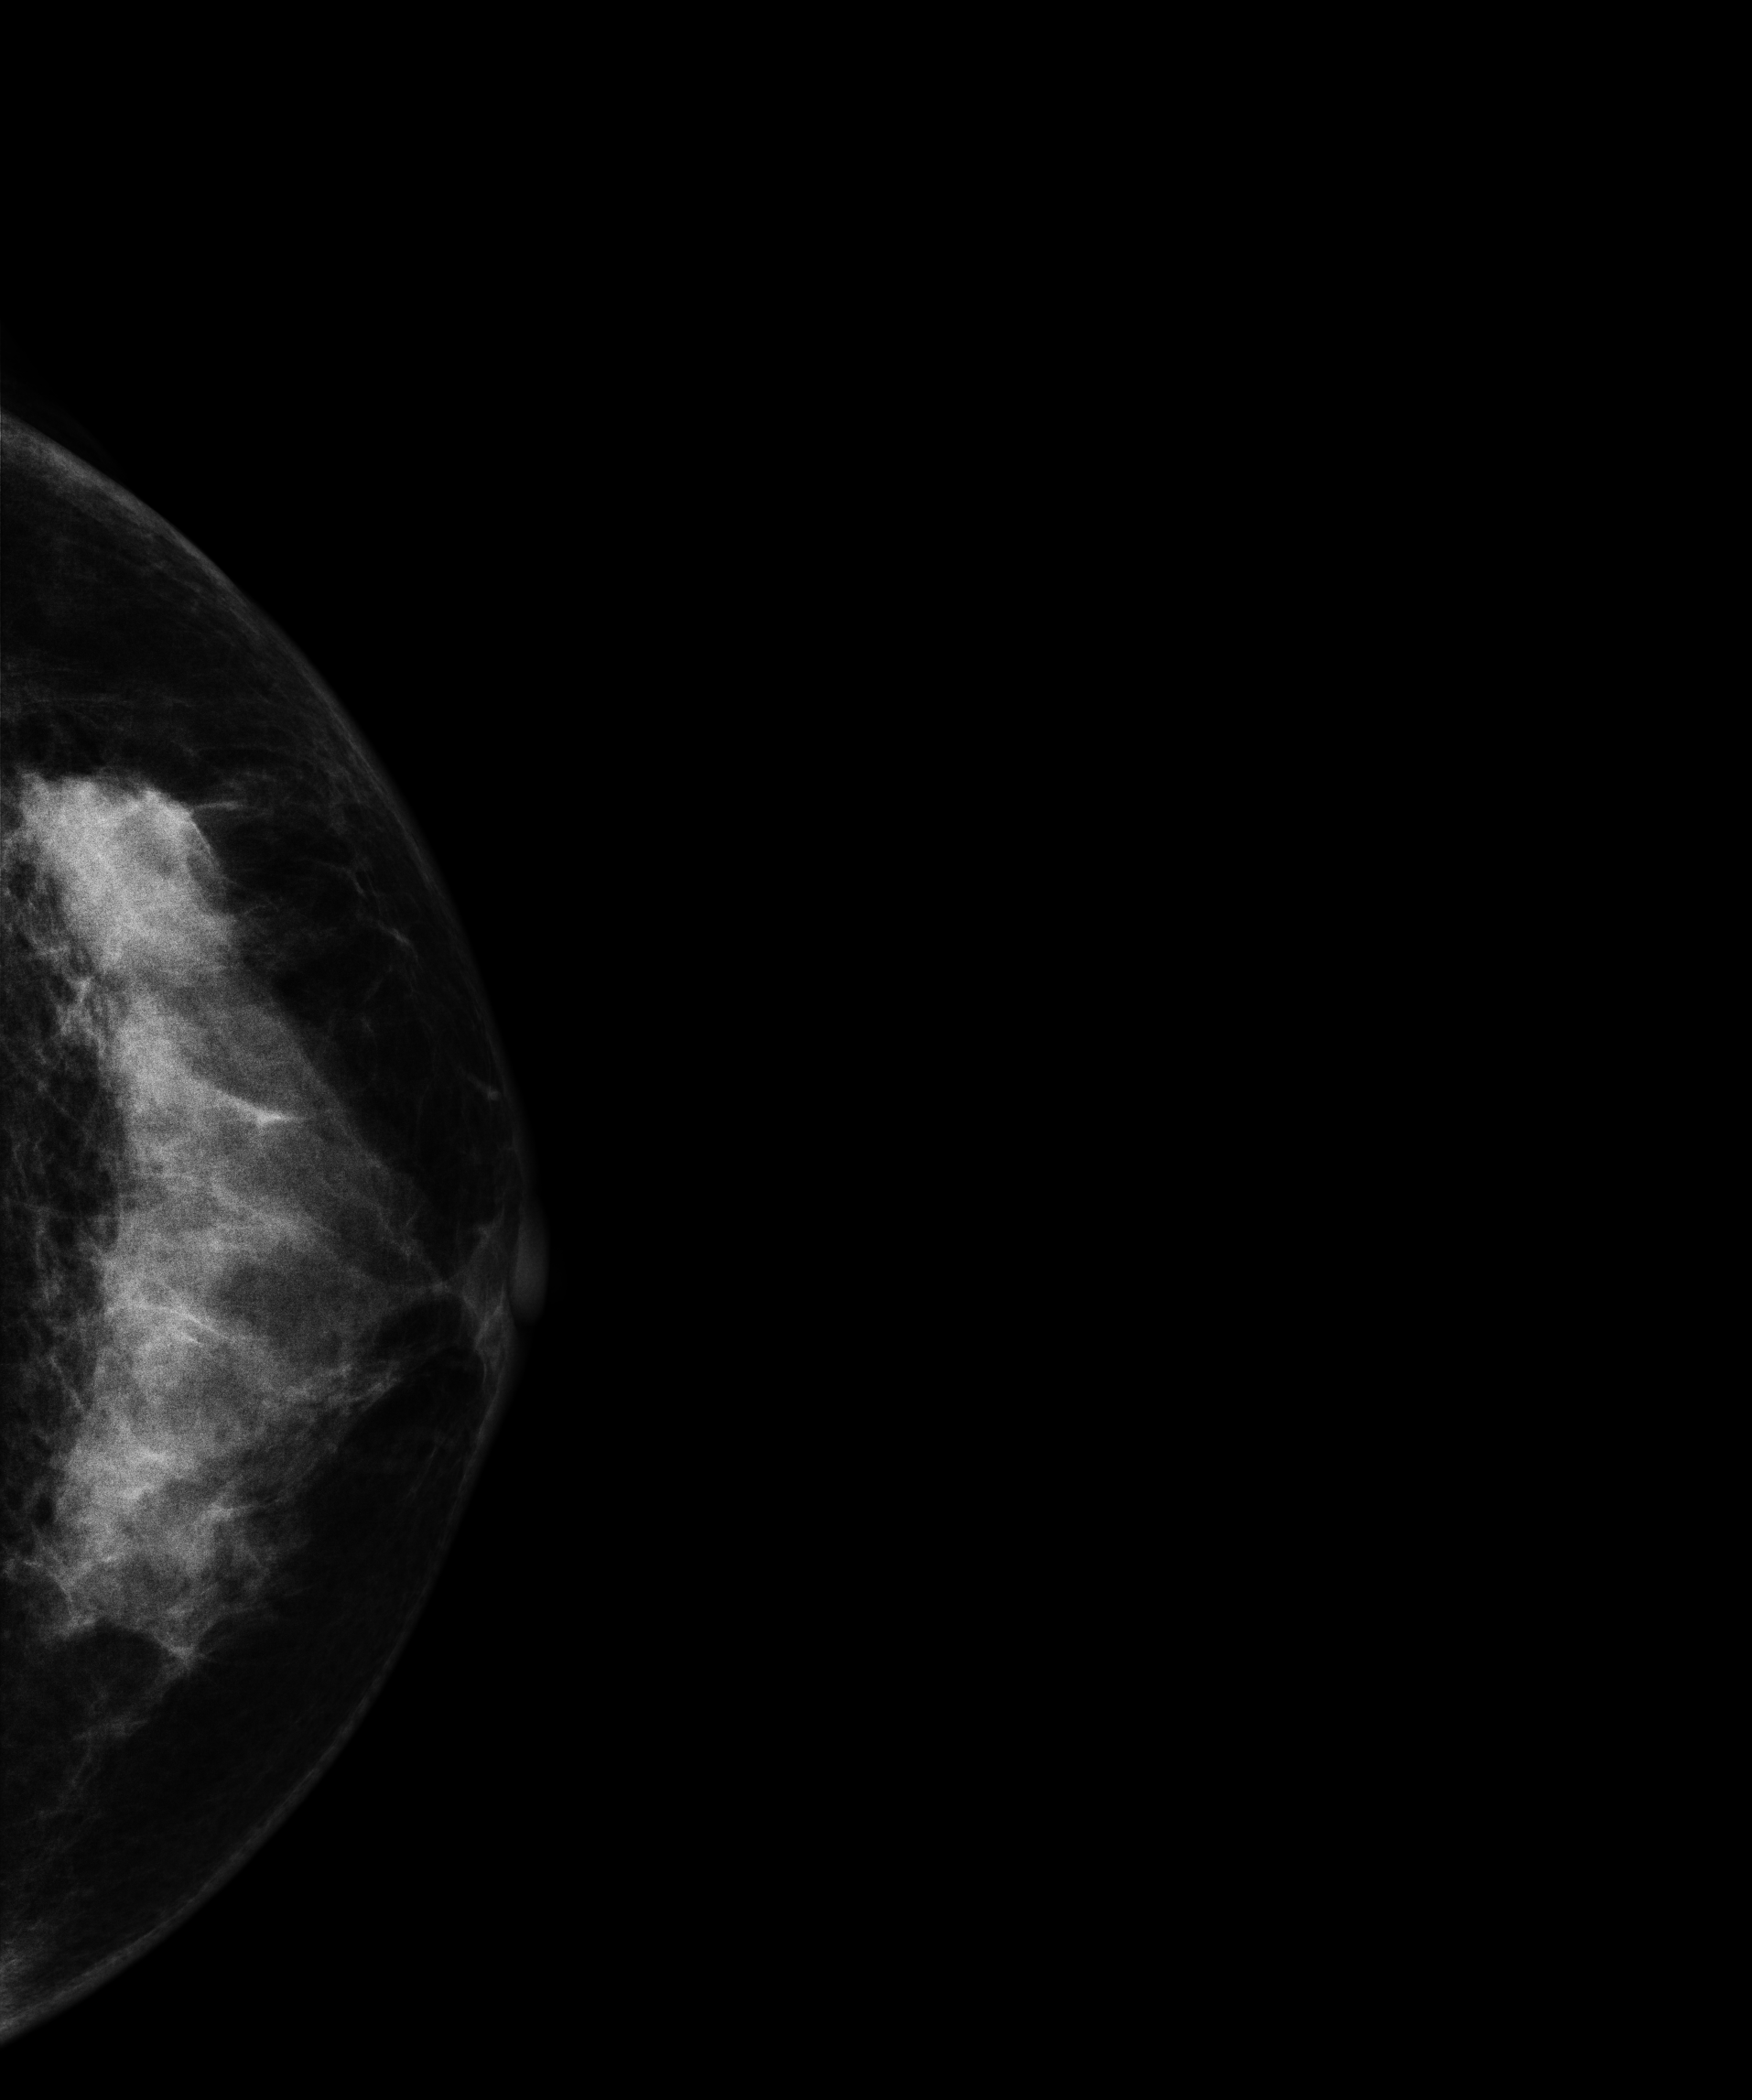
Mammogram, left breast, CC view. Patient age 49.
This breast has a mass, pathology-confirmed malignant. Molecular subtype: triple-negative.